Mammogram, right breast, cranio-caudal view. 54-year-old patient.
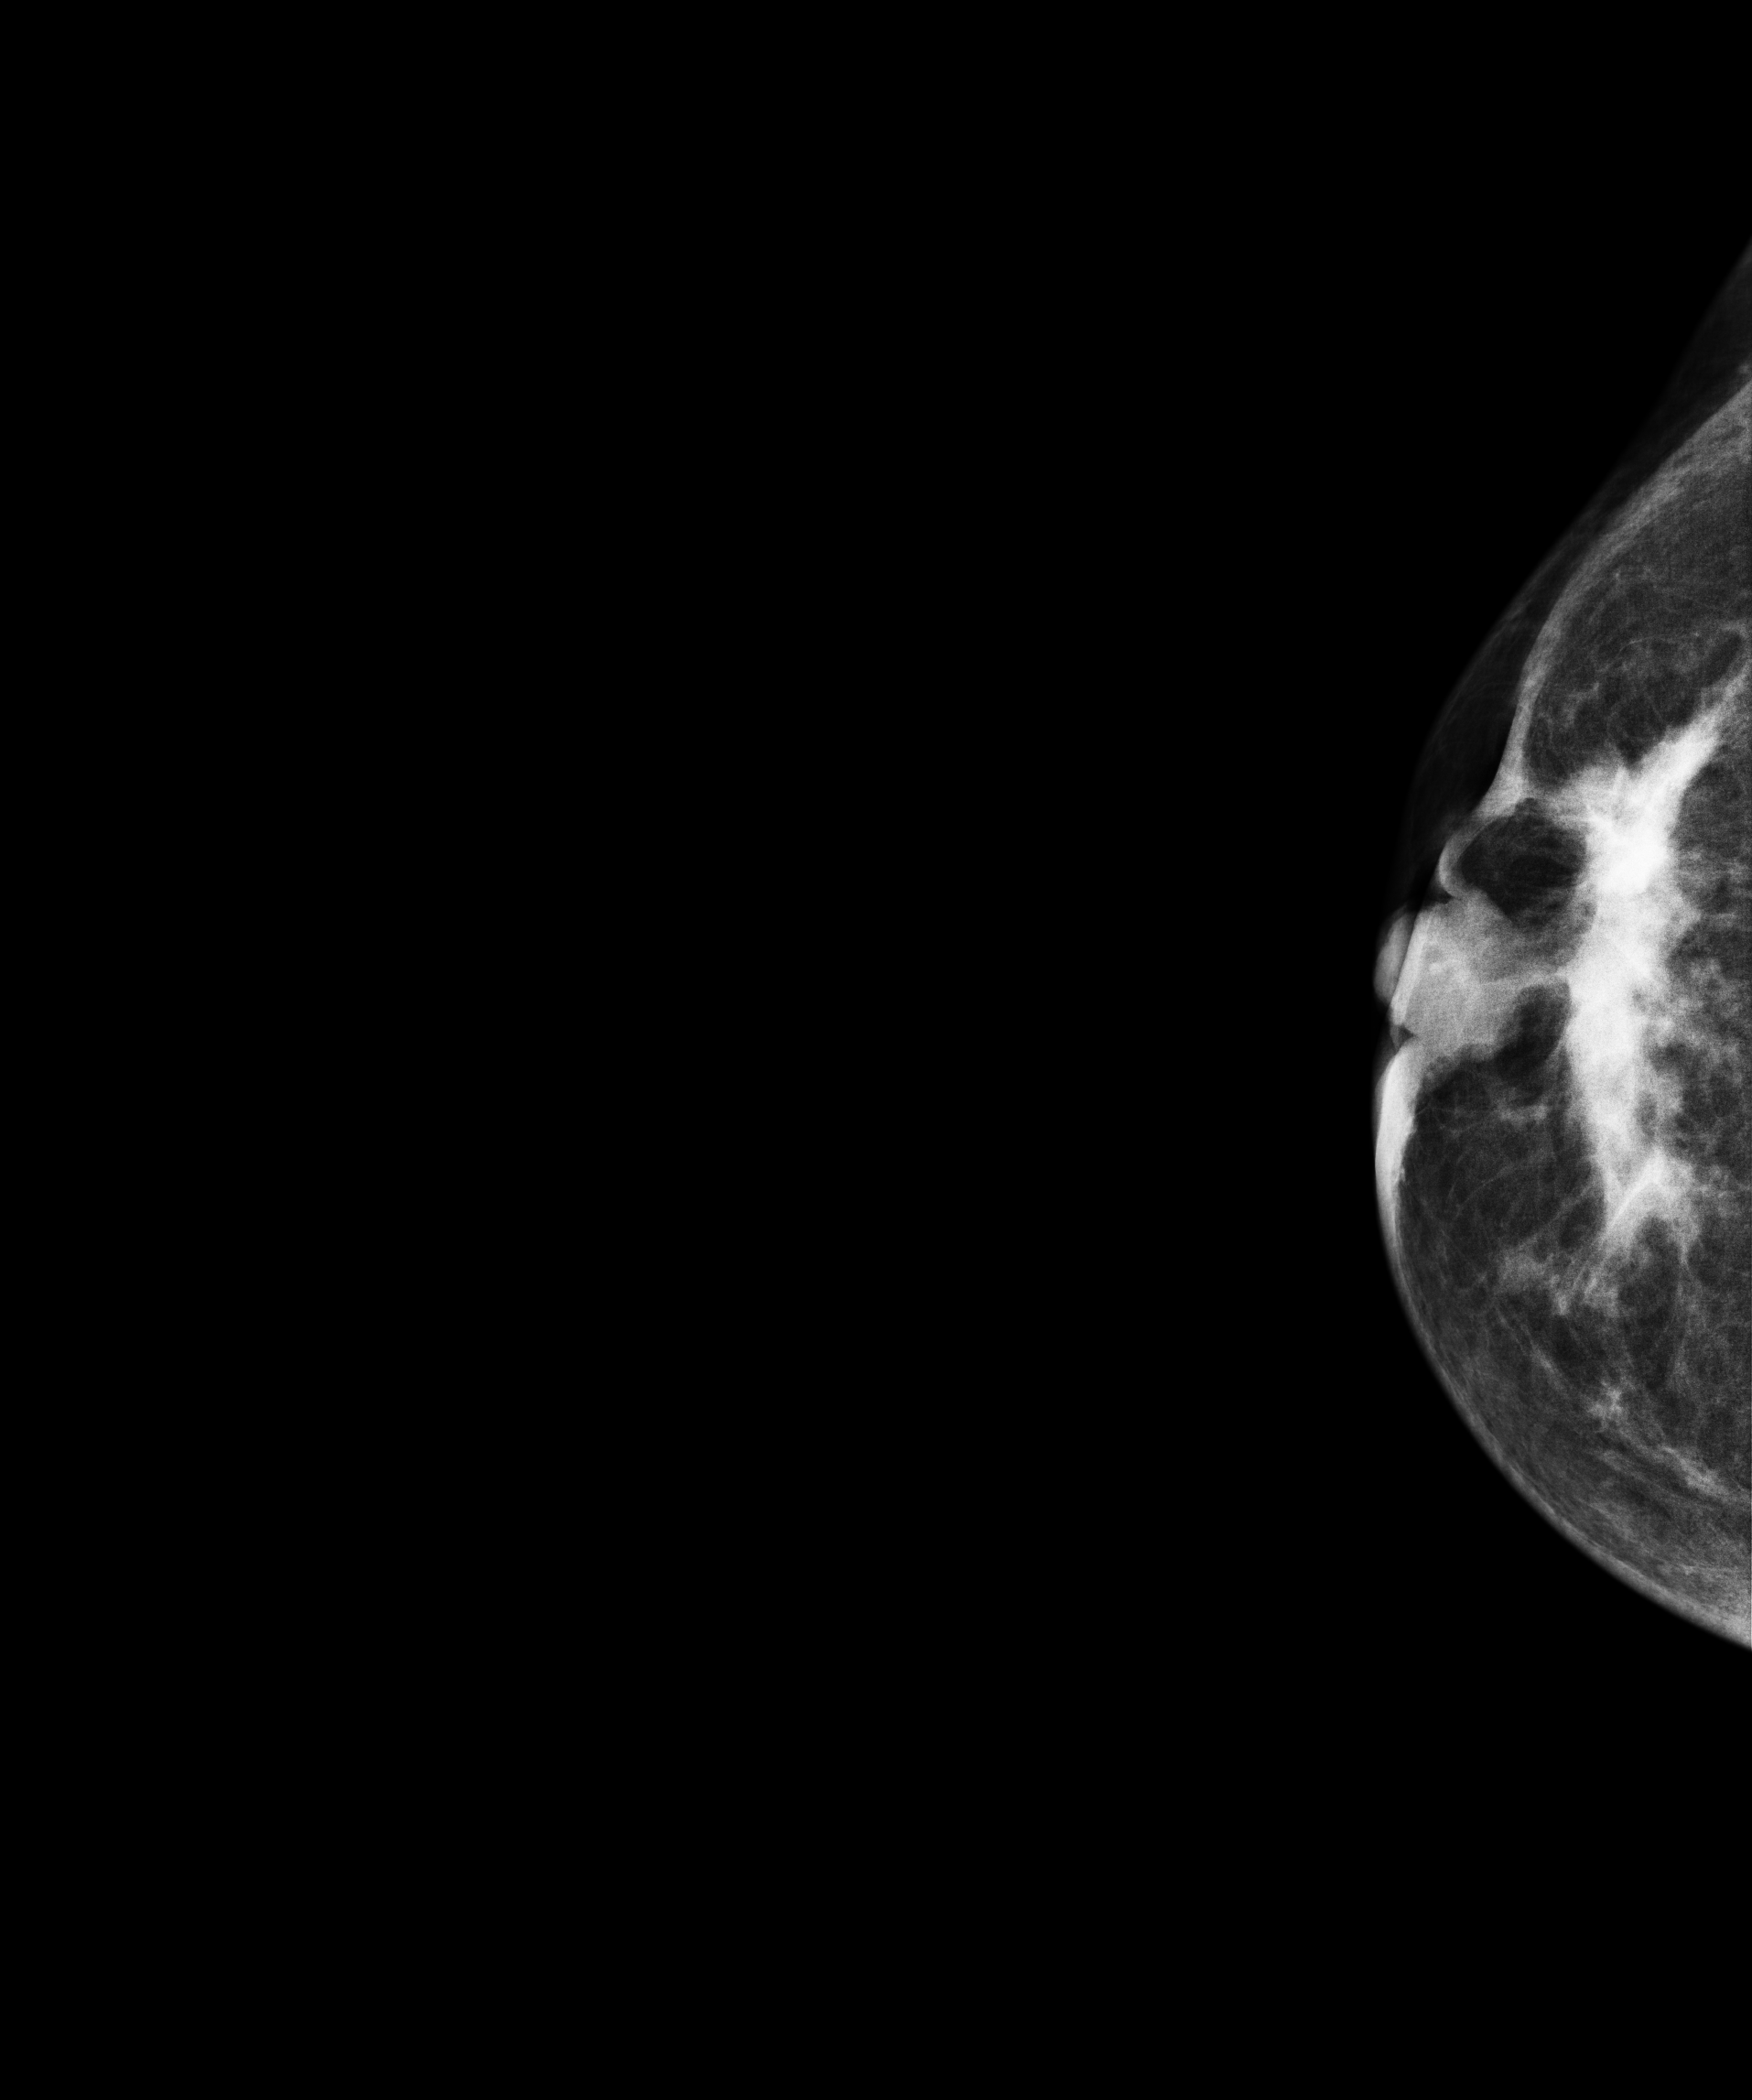
This breast has a mass, pathology-confirmed malignant.